Cranio-caudal mammogram of the right breast. Patient age 58.
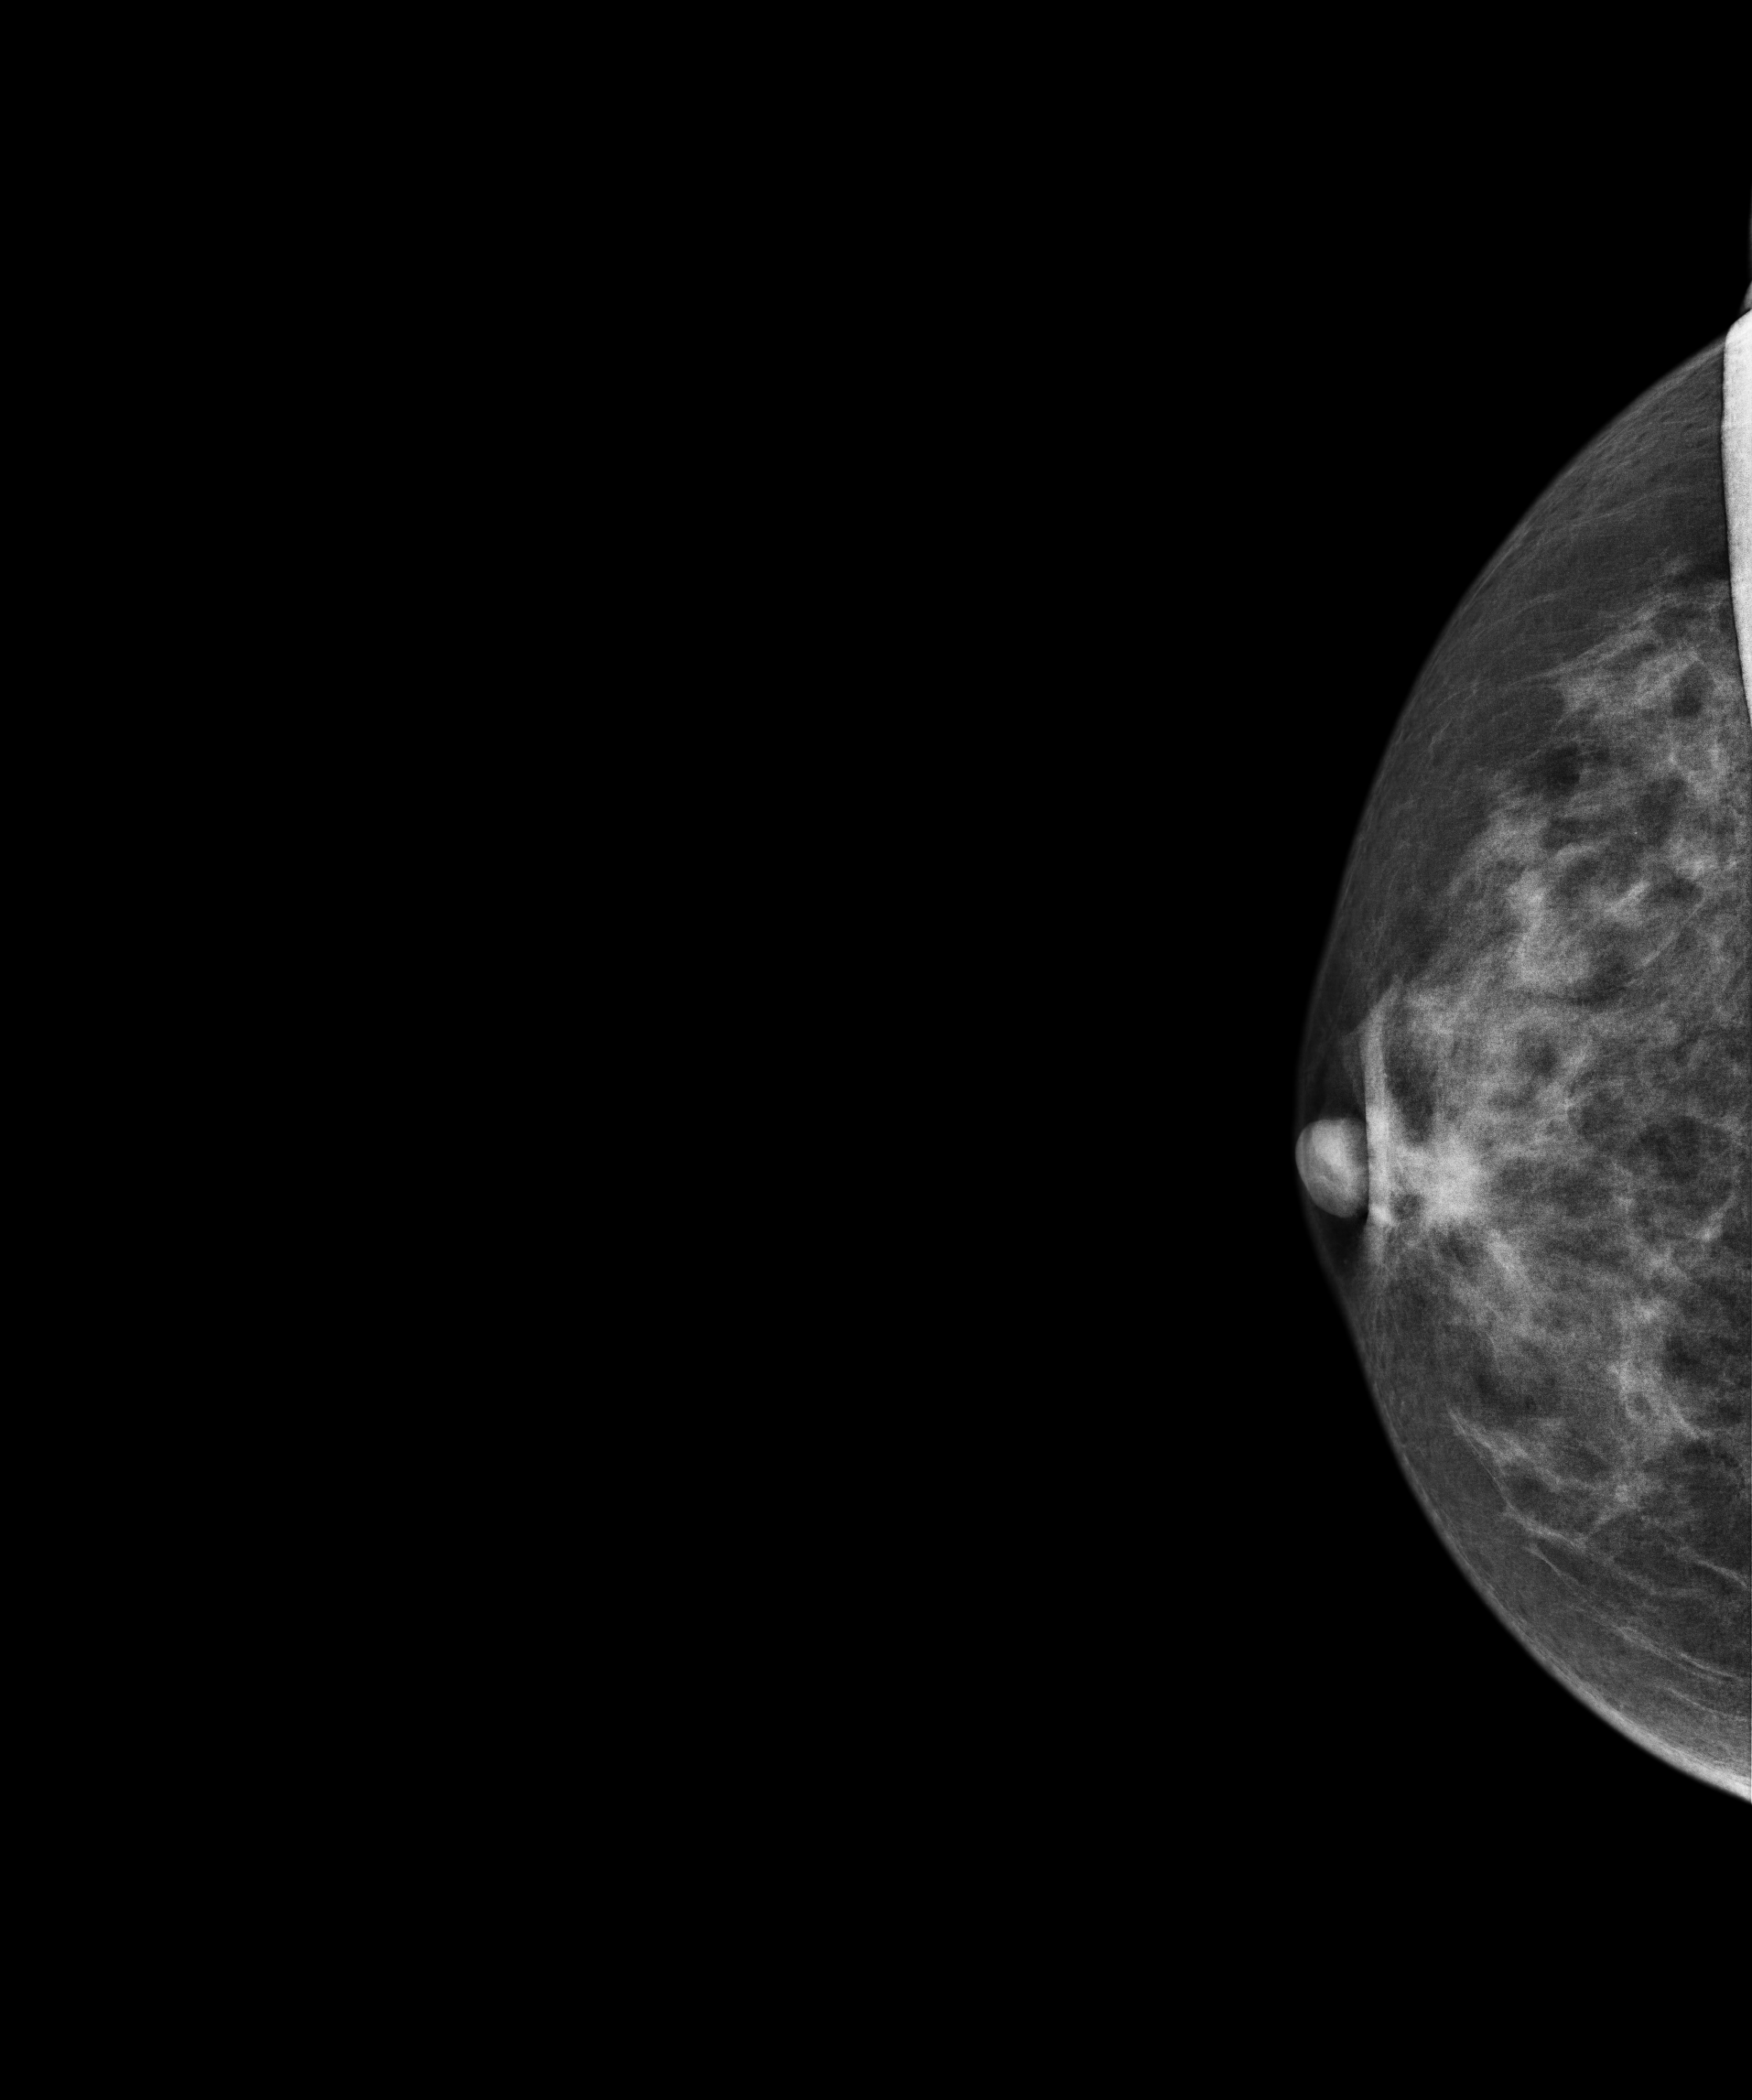
This breast has a mass, biopsy-confirmed malignant. Molecular subtype: luminal B.